Digital mammography. Left breast, CC projection. Patient age 58.
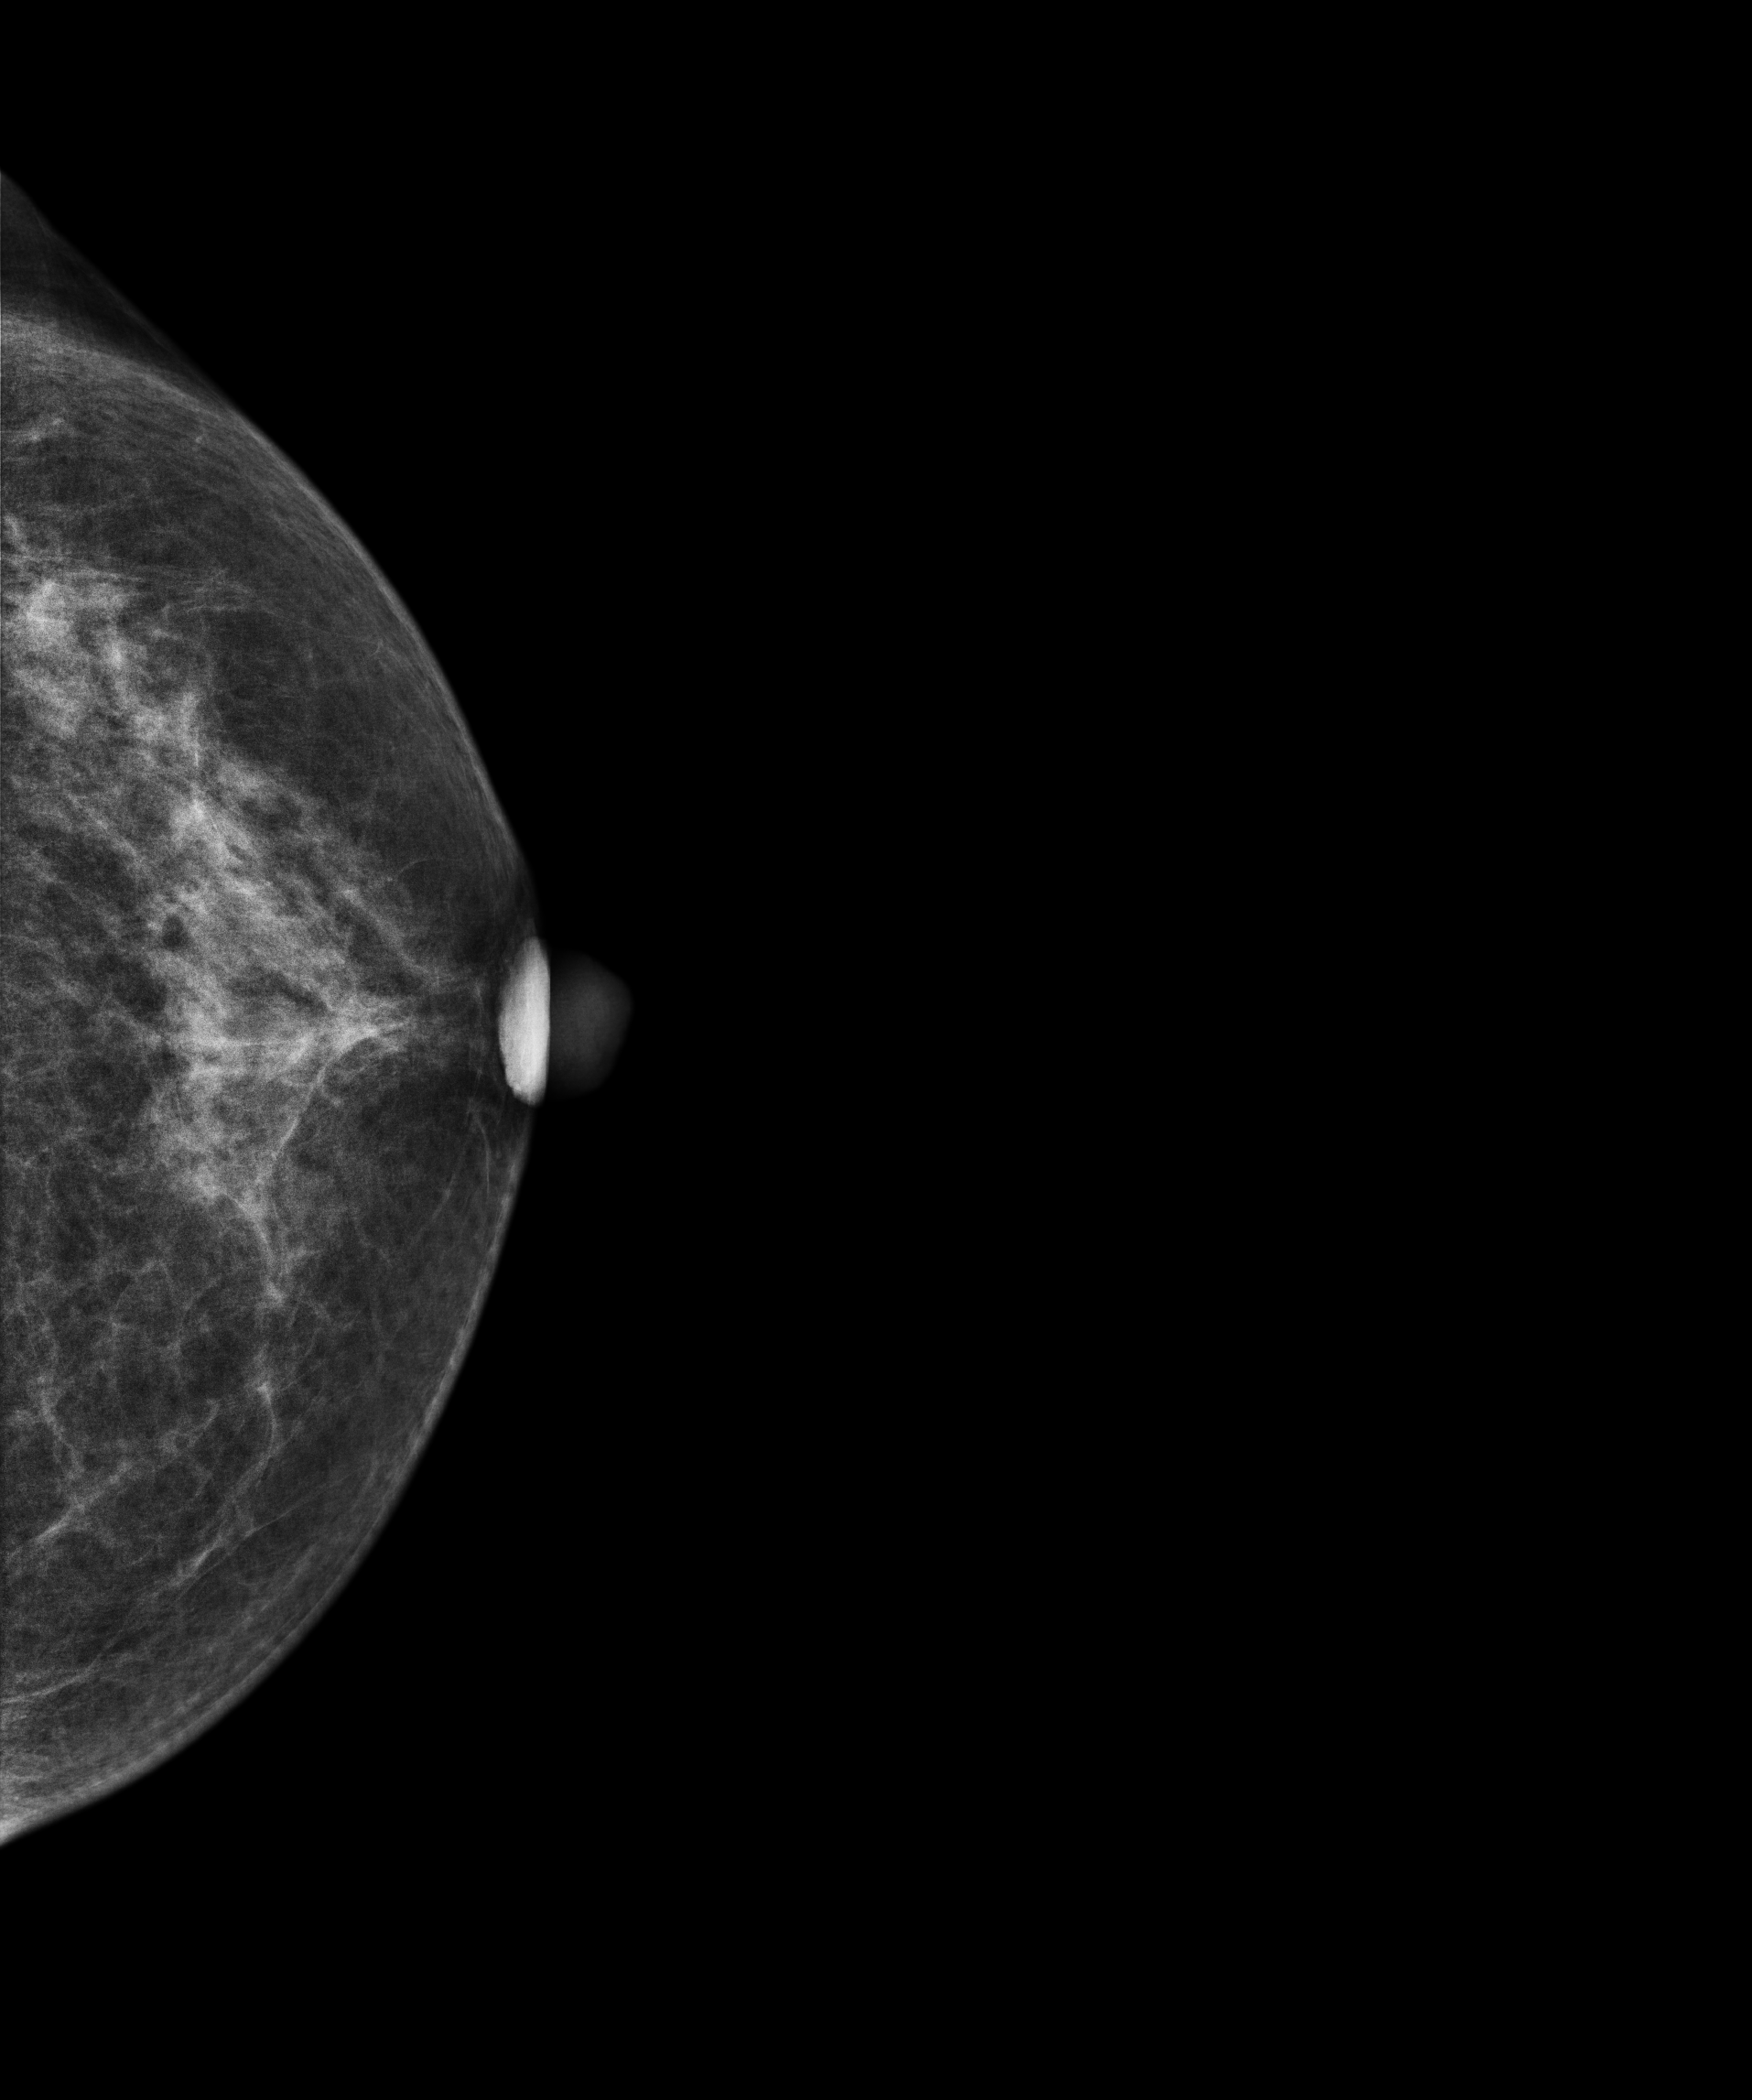
Contralateral breast — no documented abnormality on this side.